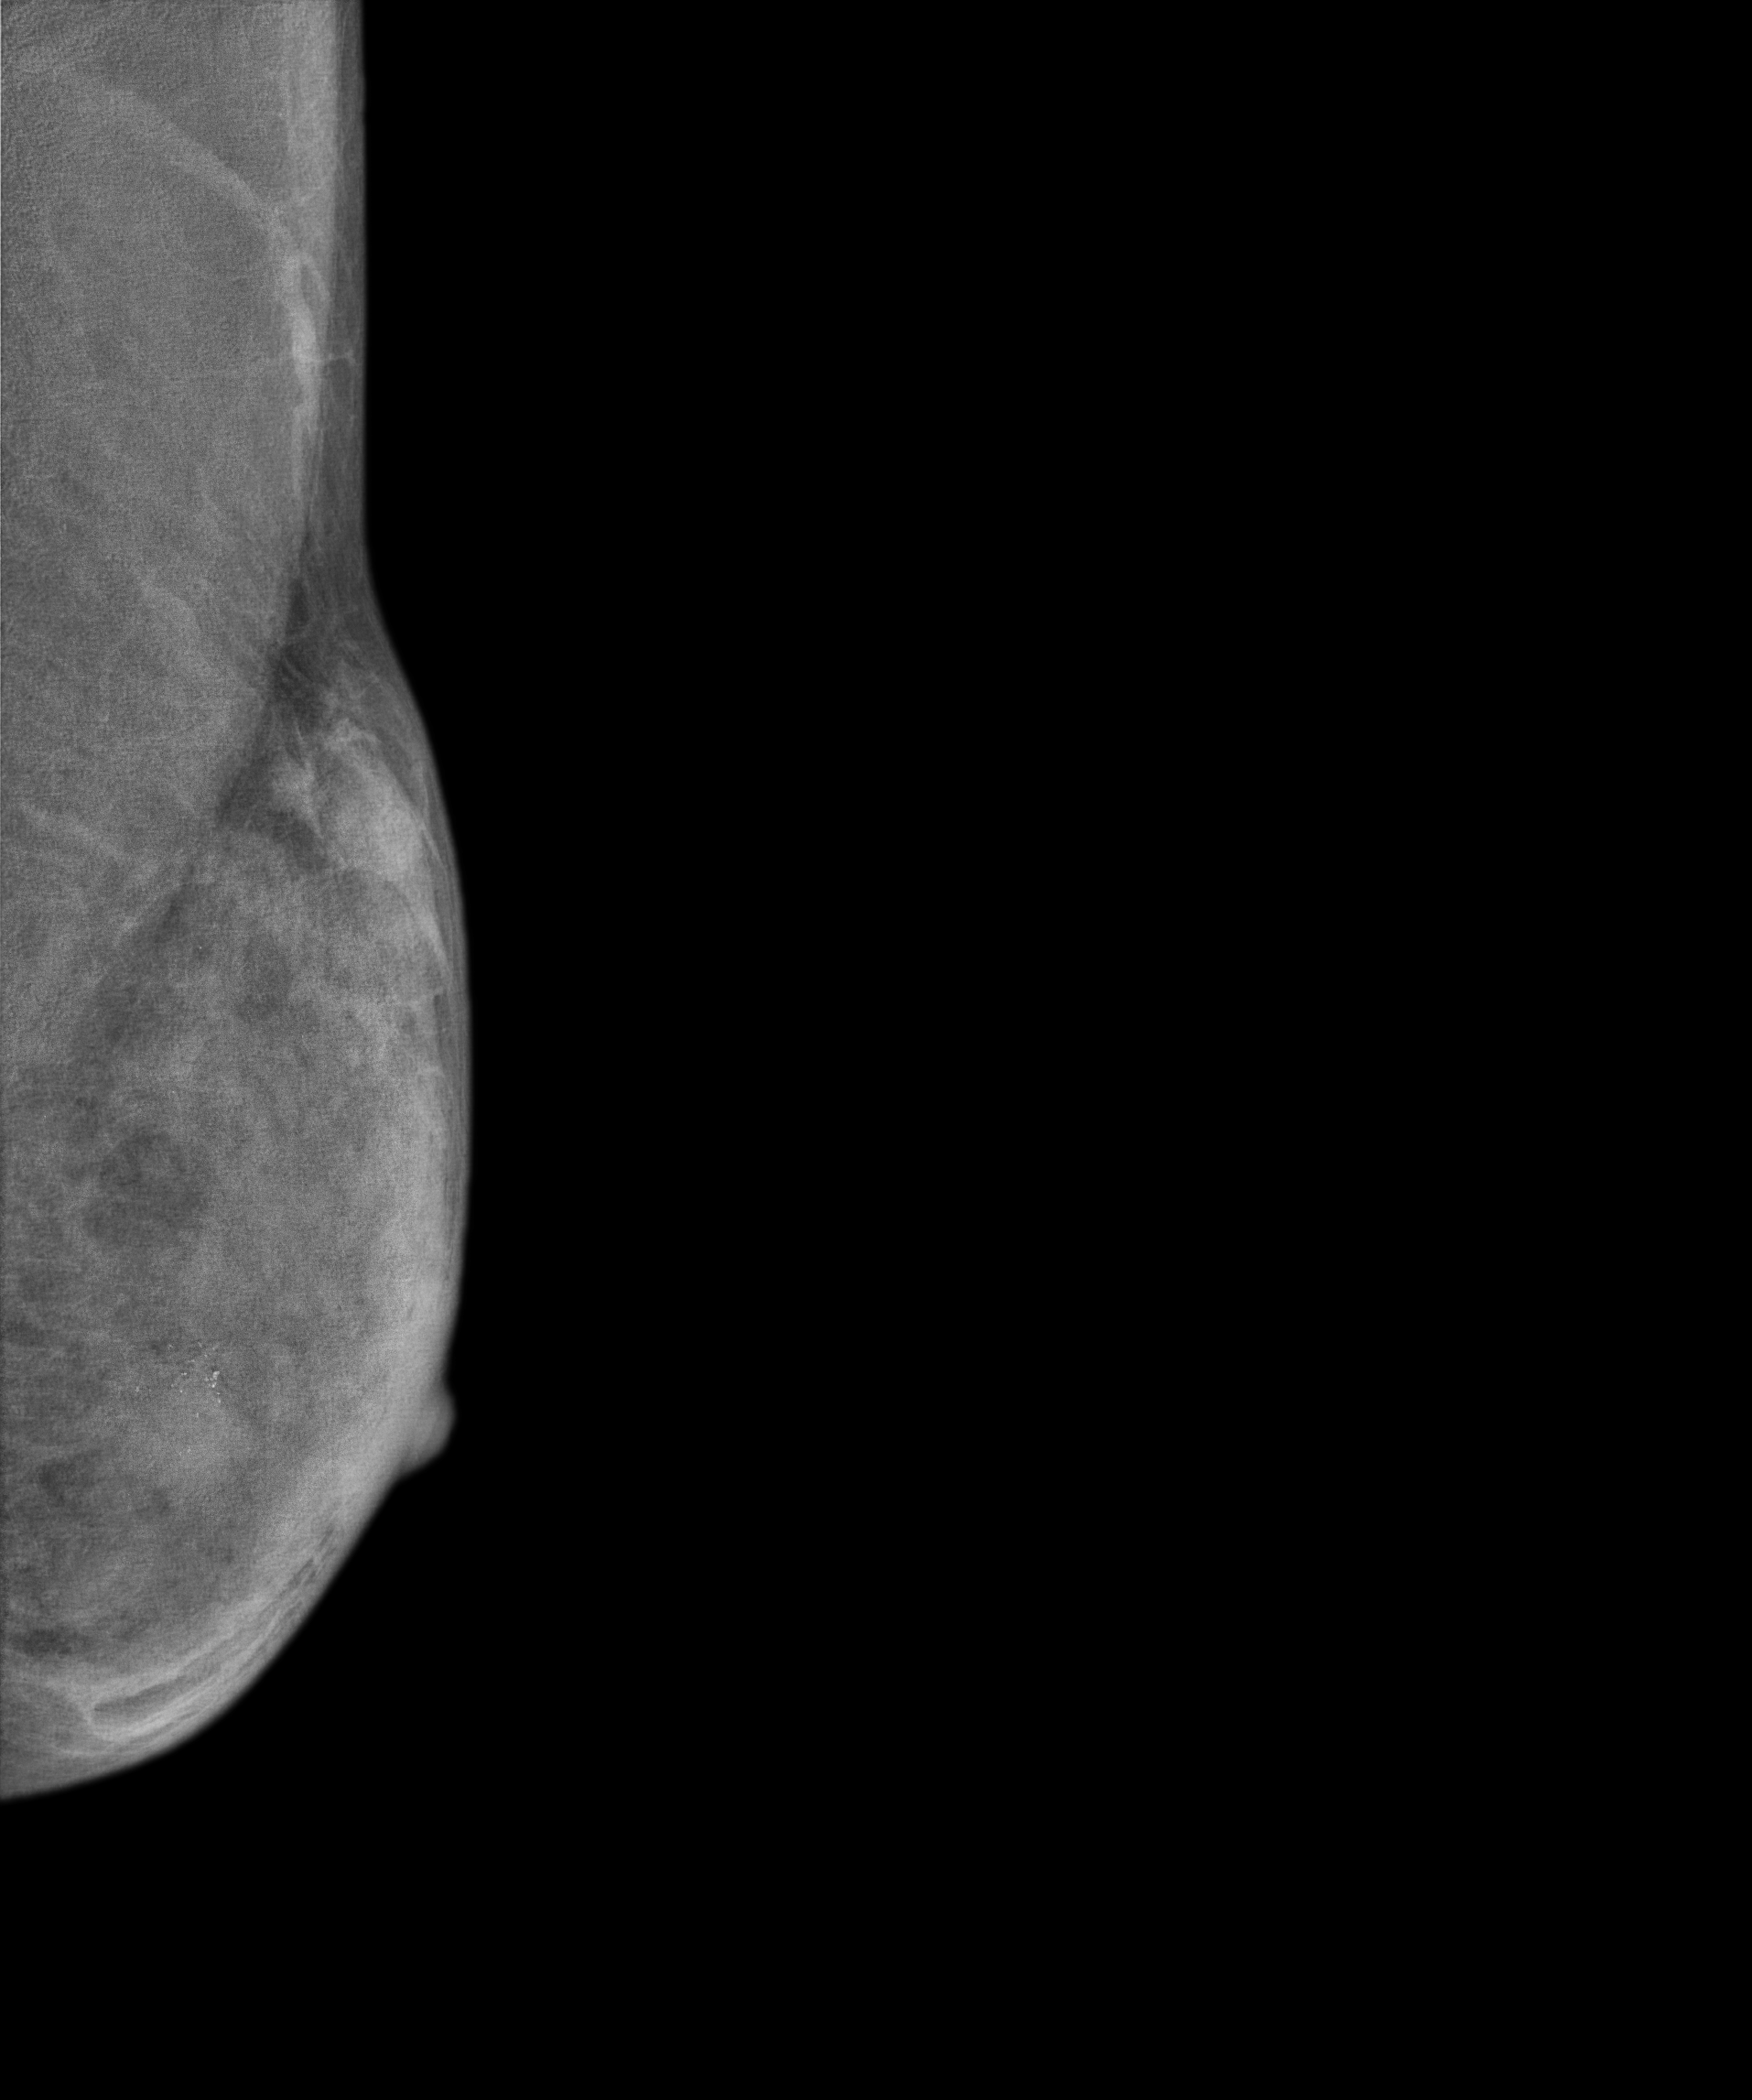
MLO mammogram of the left breast. 57 y/o patient.
This breast has calcifications, biopsy-confirmed malignant. Molecular subtype: triple-negative.